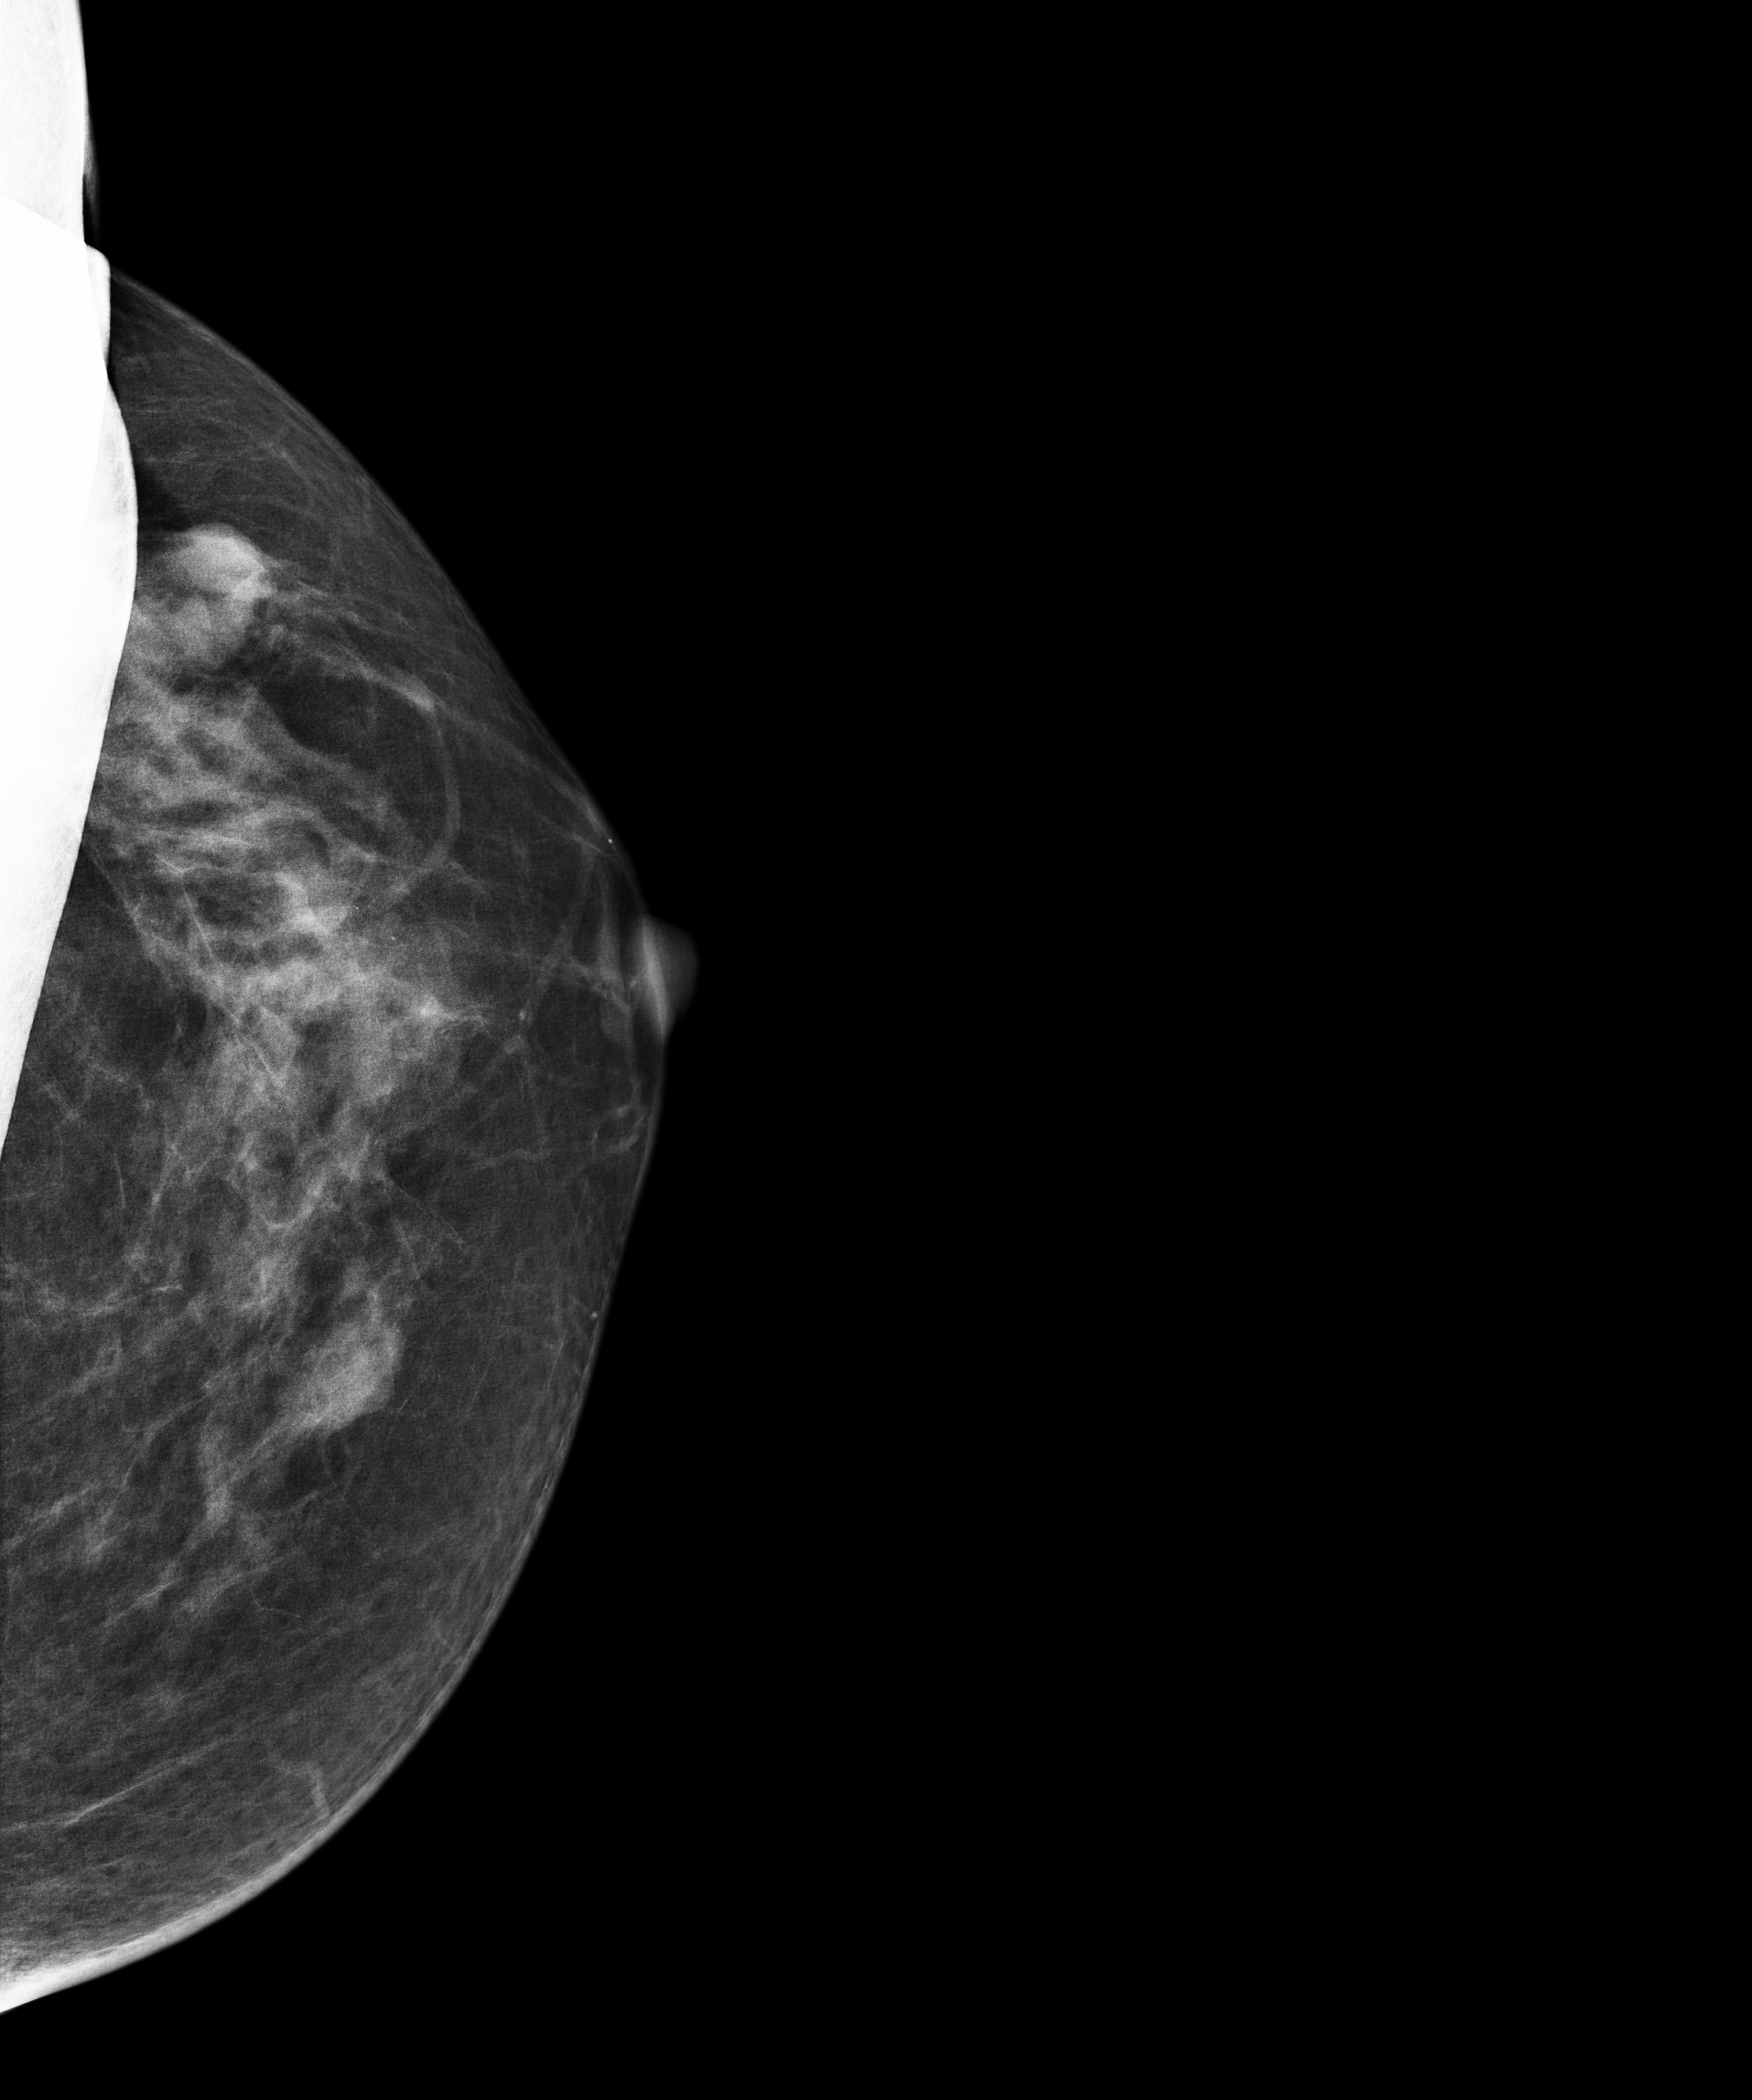
Cranio-caudal mammogram of the left breast. Patient age 59.
This breast has a mass, histologically confirmed benign.